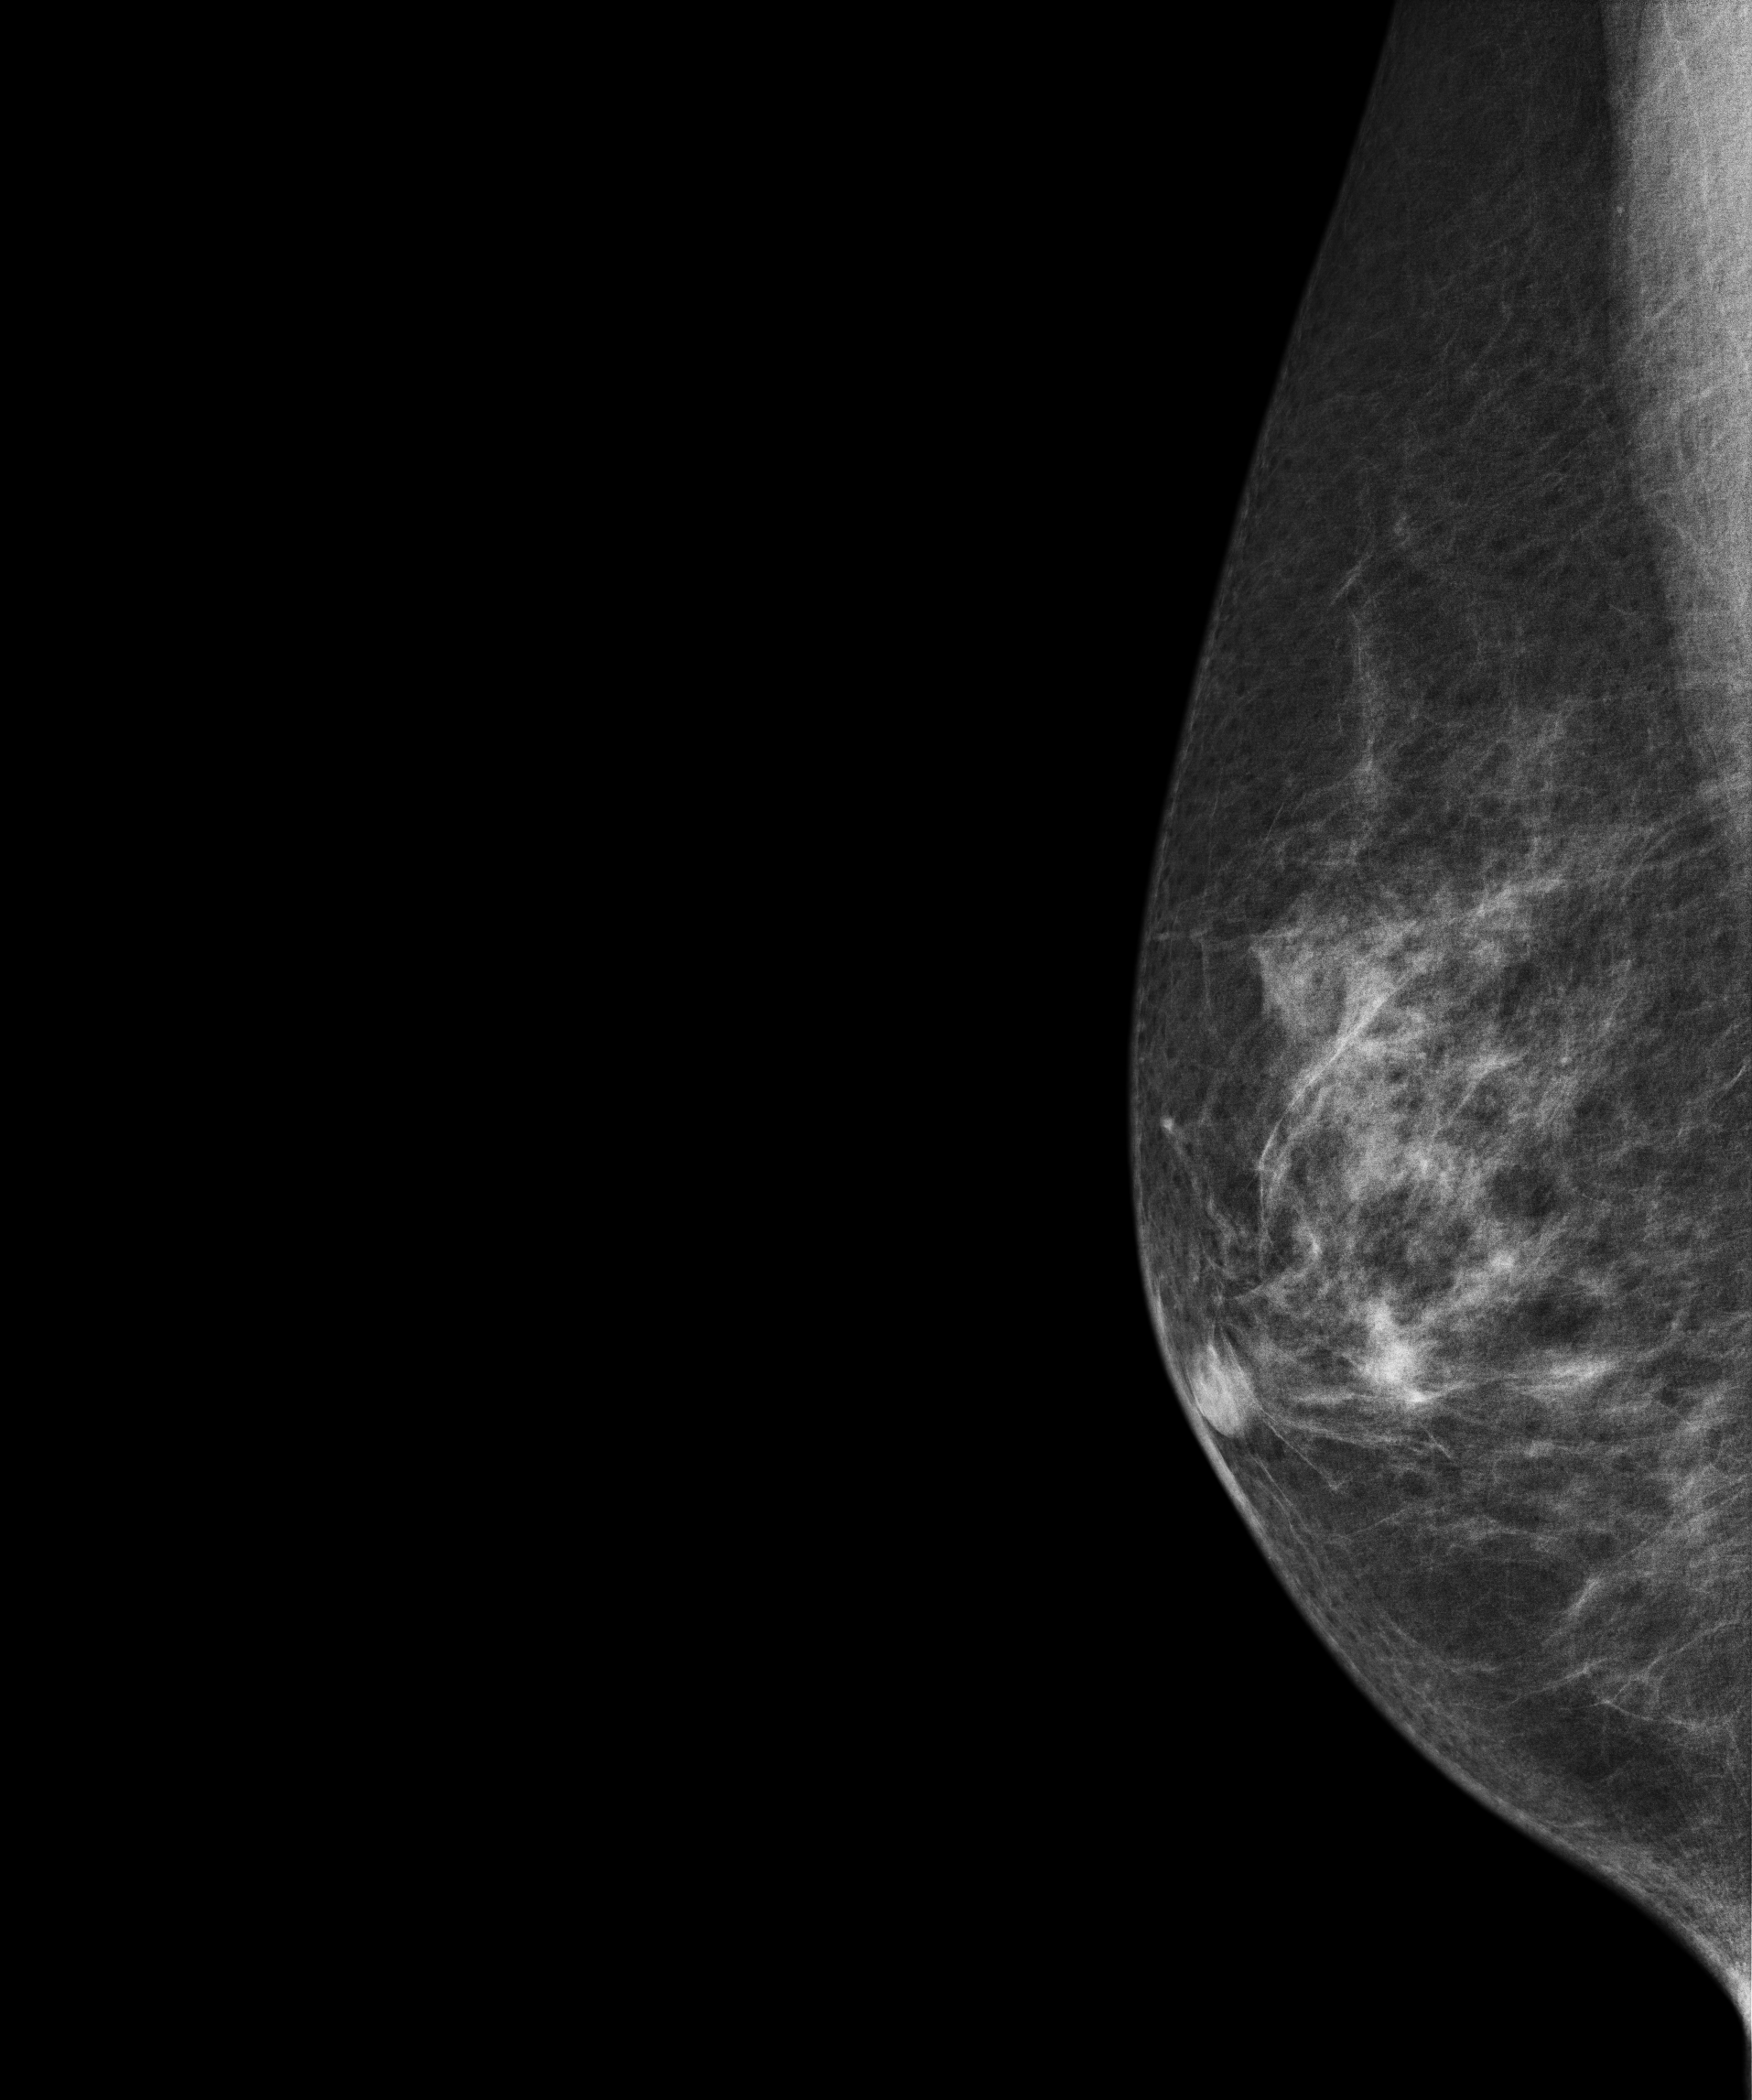
Mammogram — right medio-lateral oblique. 65 y/o patient.
Contralateral breast — no documented abnormality on this side.